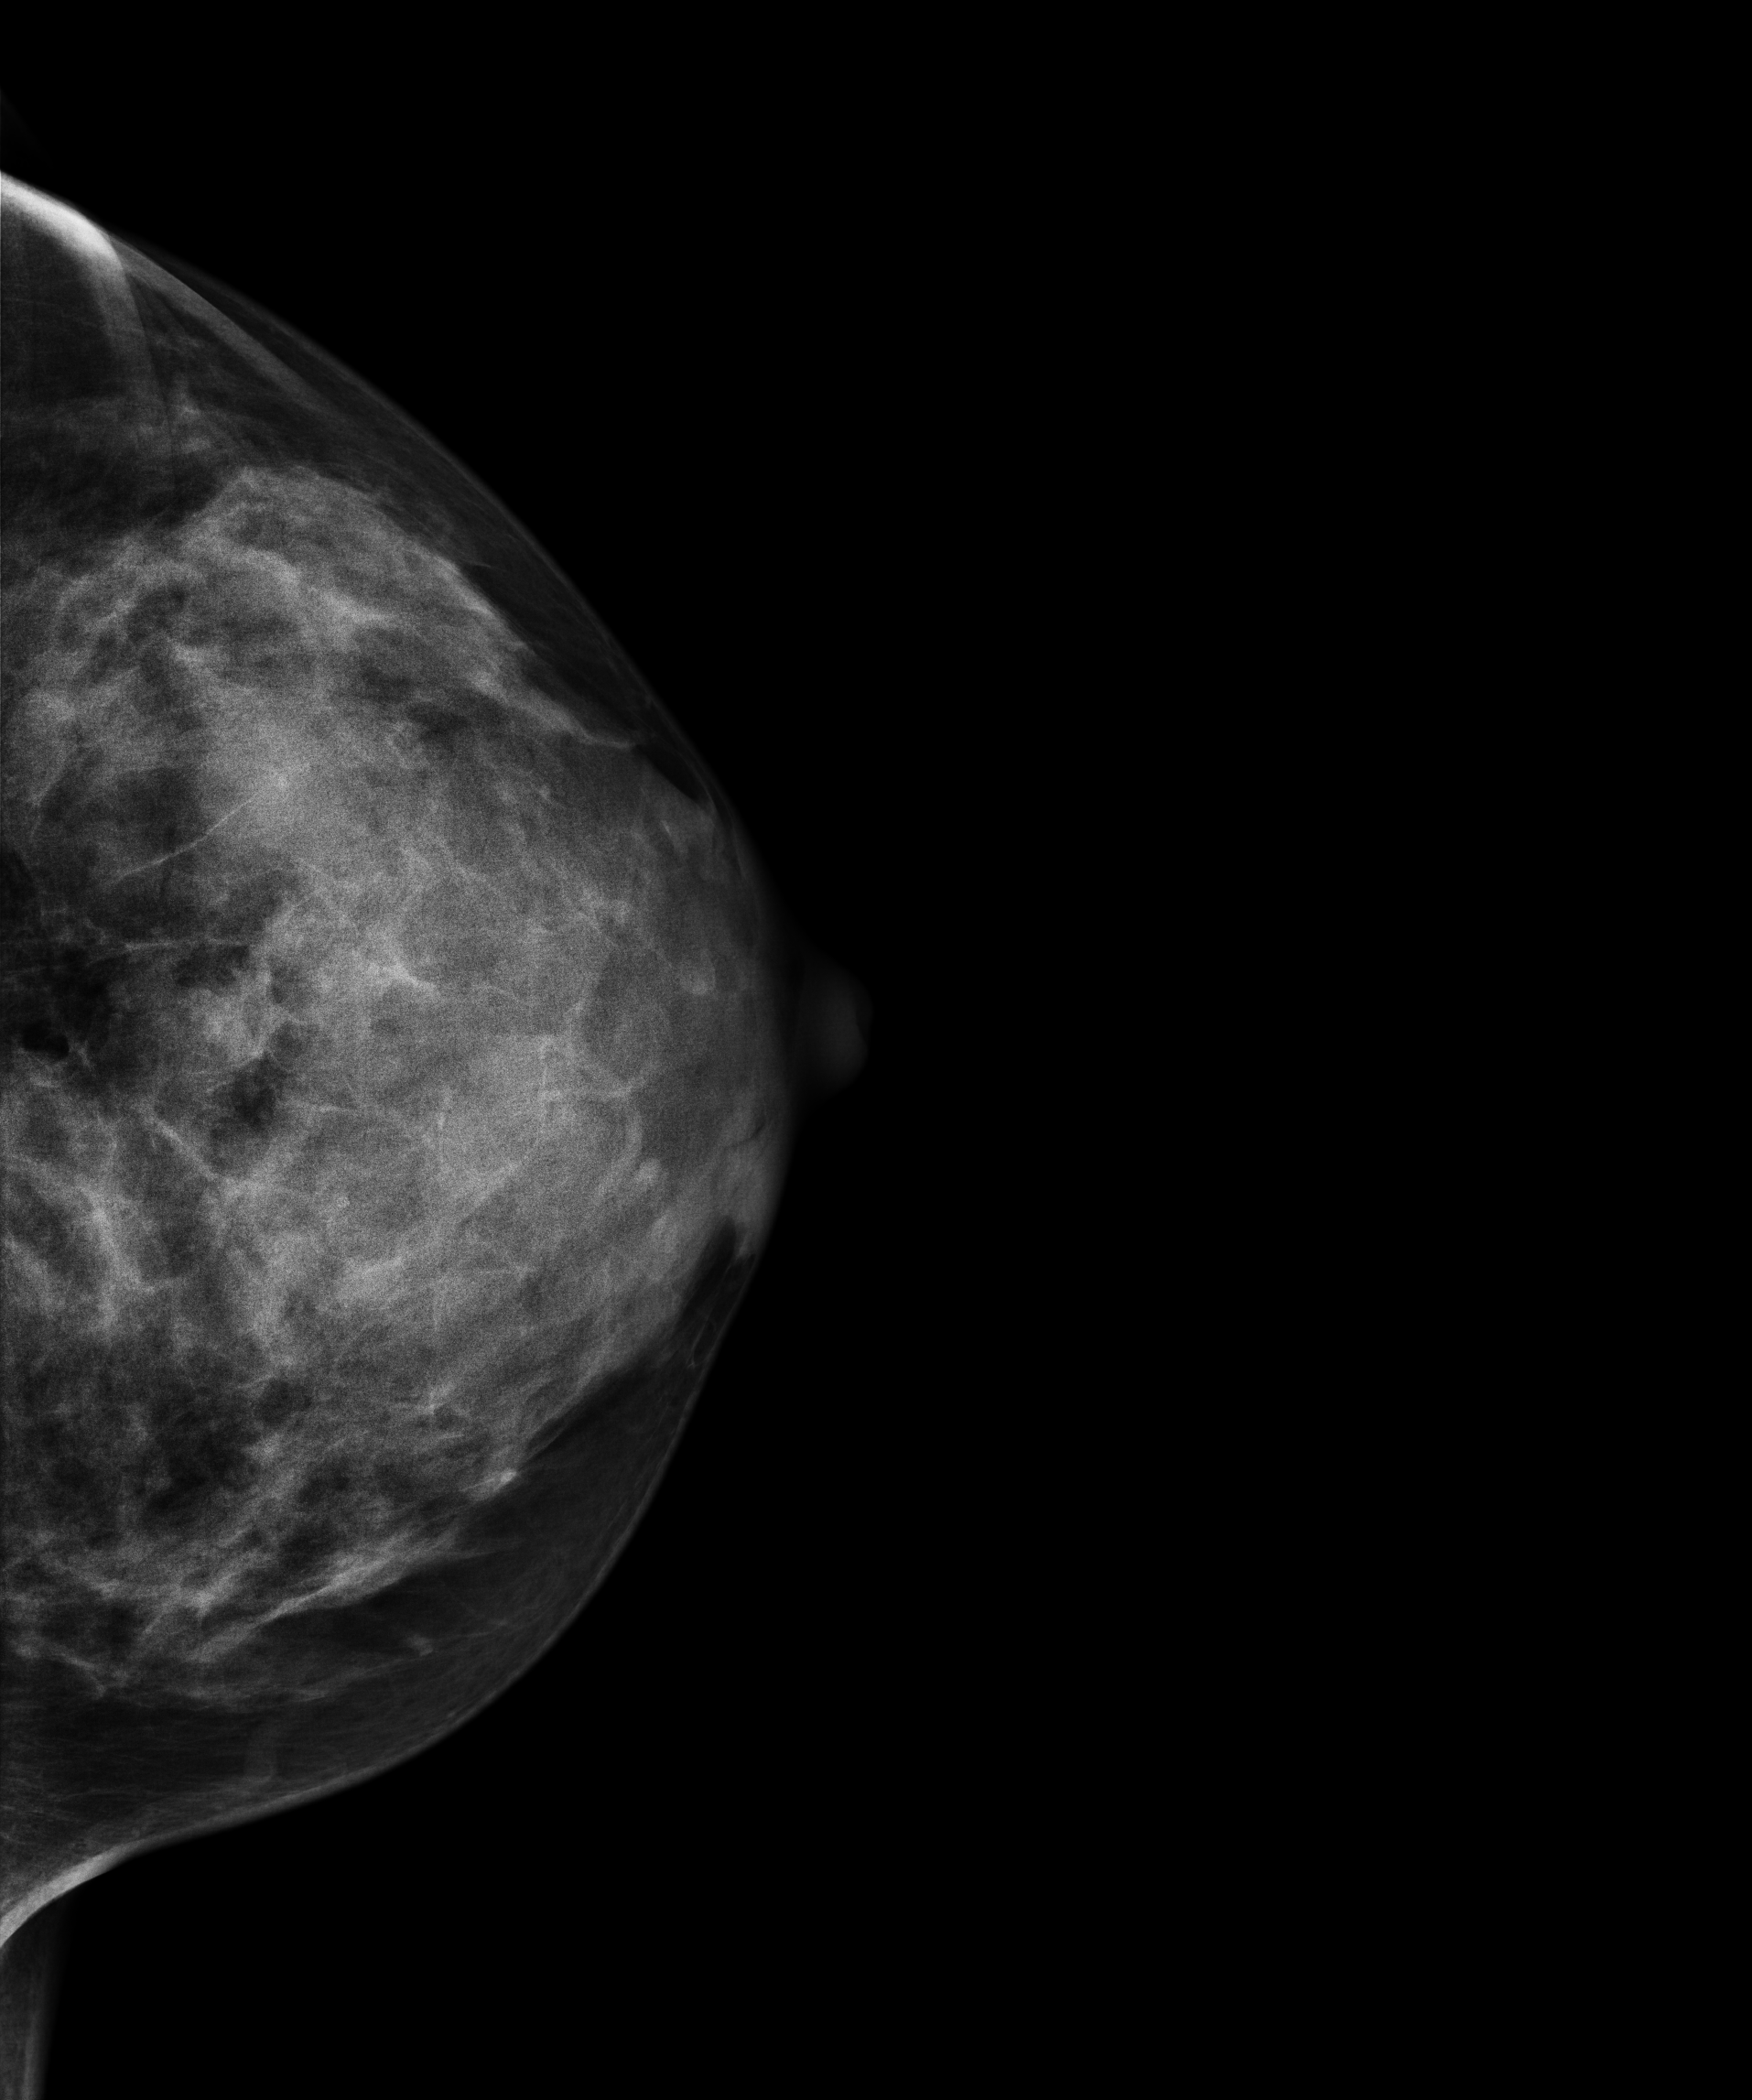
Mammogram — left cranio-caudal. Patient age 45.
This breast has a mass, histologically confirmed malignant. Molecular subtype: triple-negative.